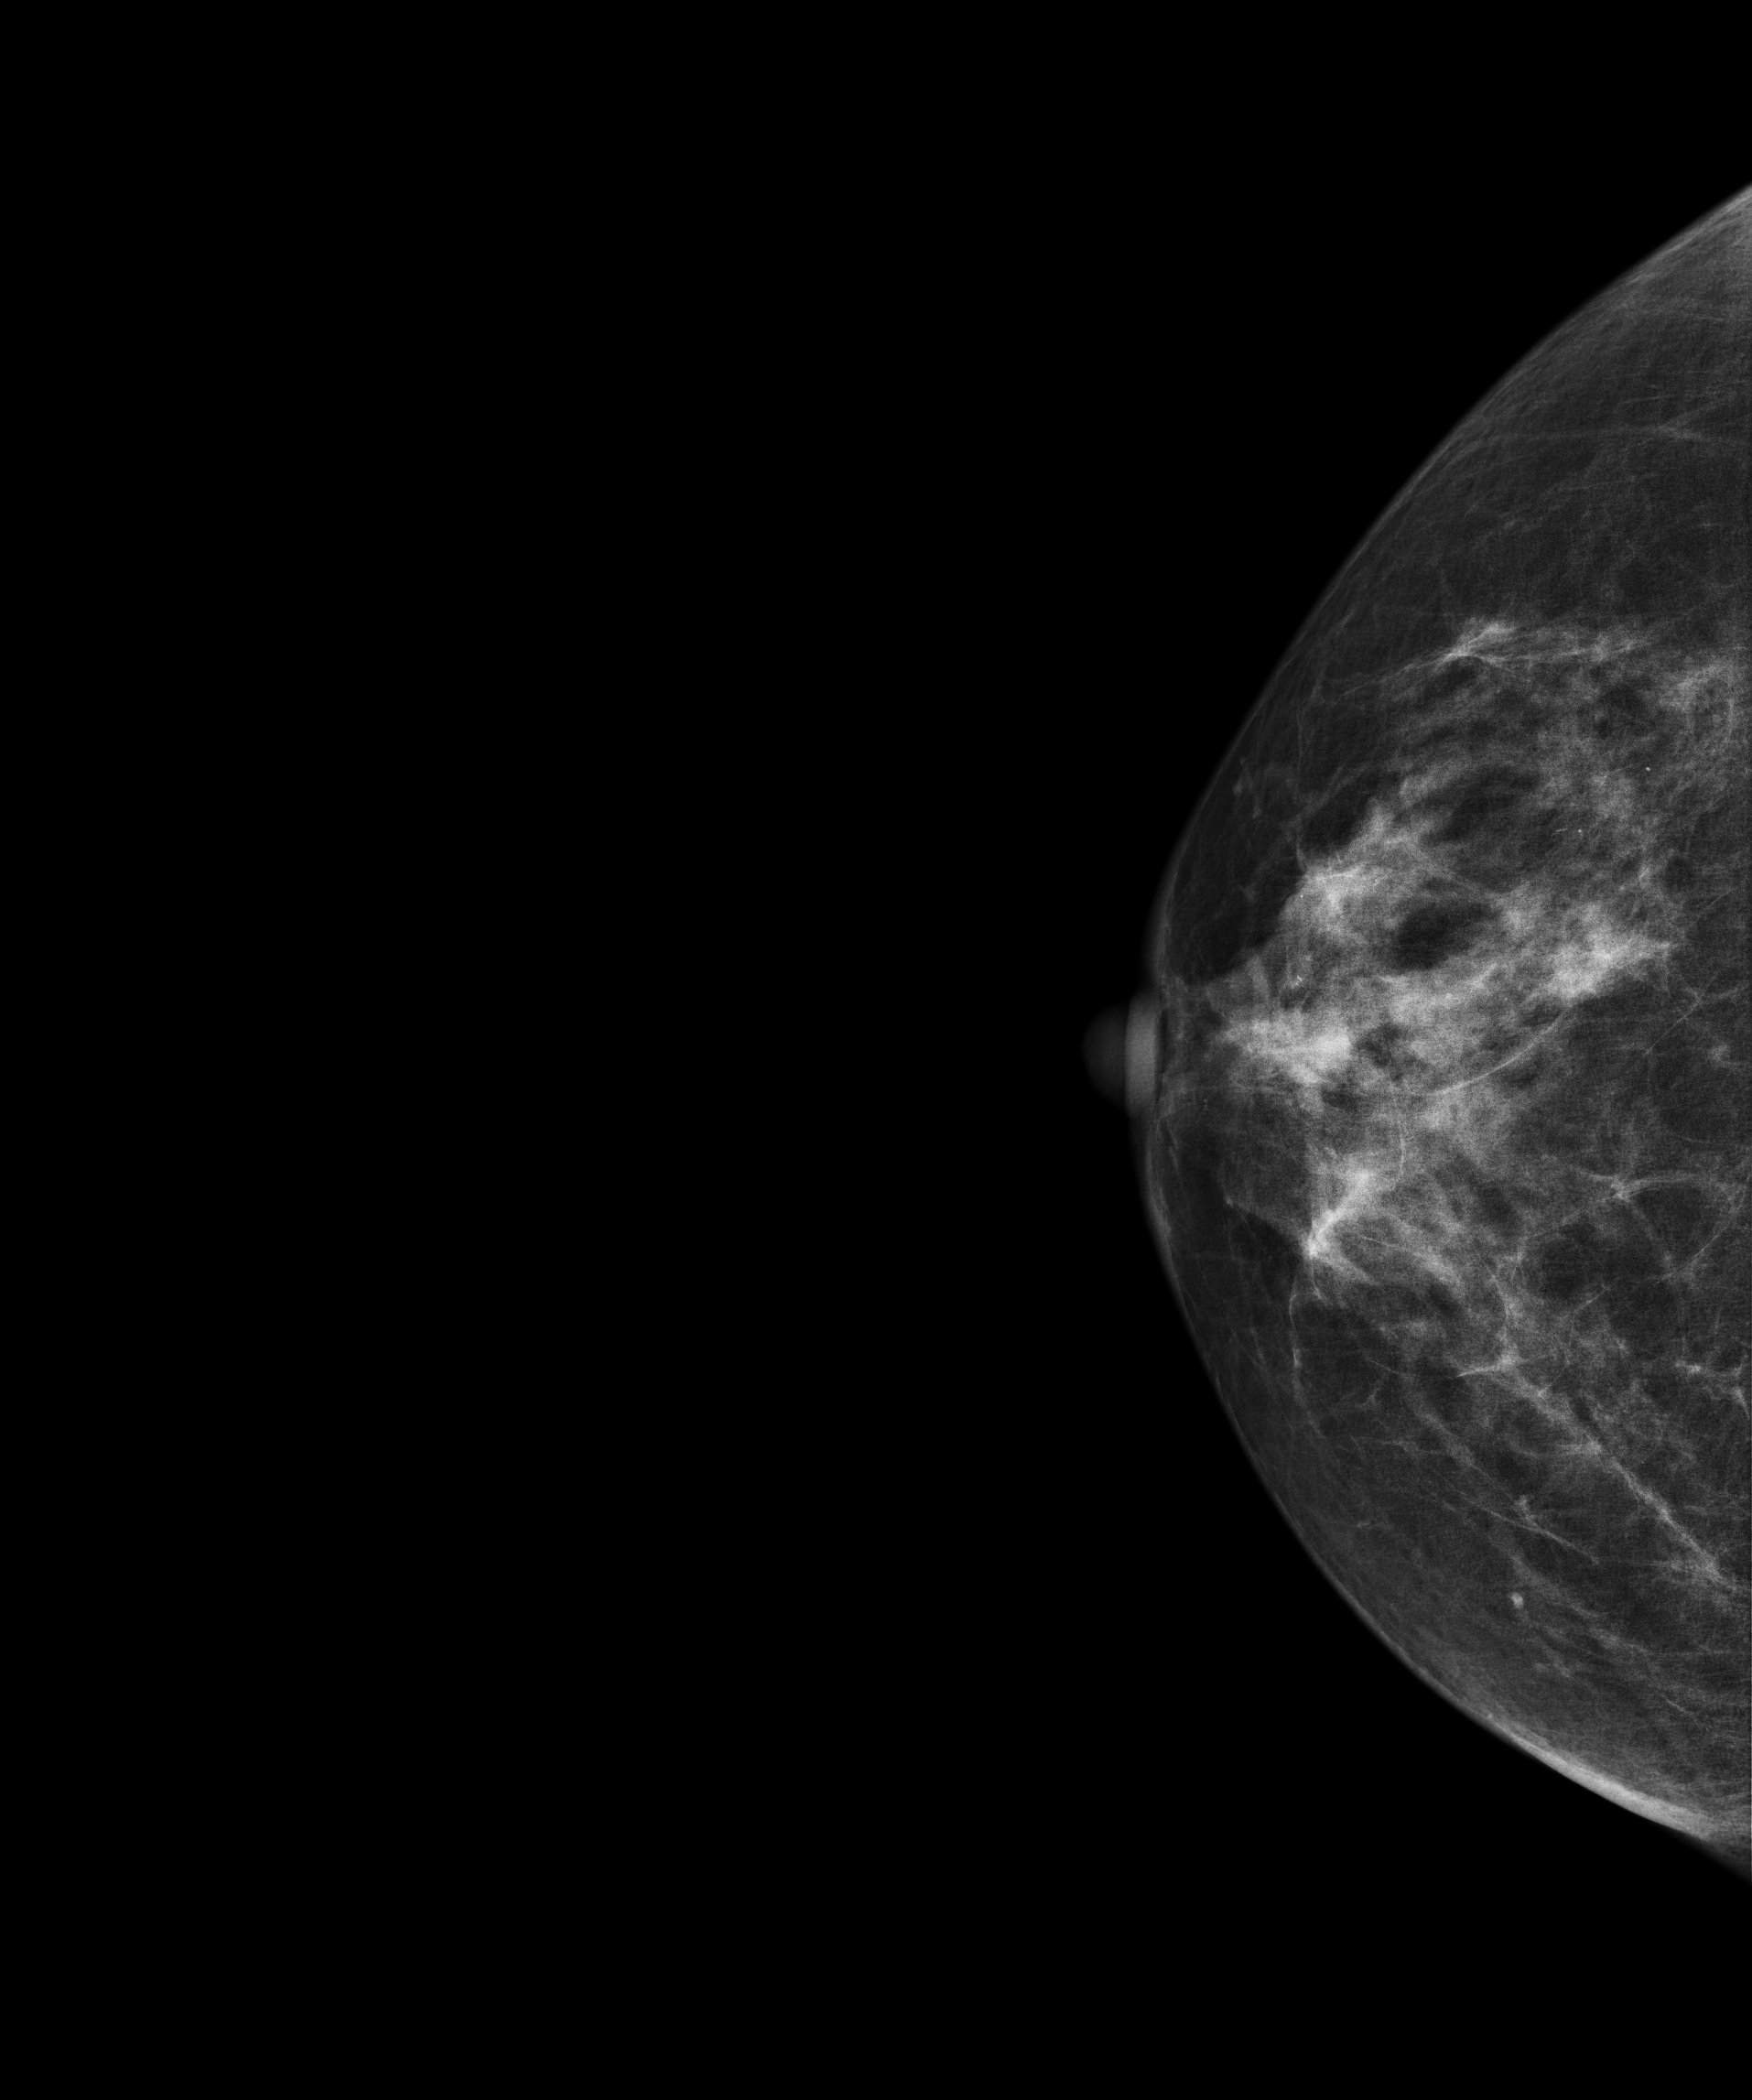
Mammogram — right CC. 57 y/o patient.
This breast has a mass and calcifications, biopsy-proven malignant.